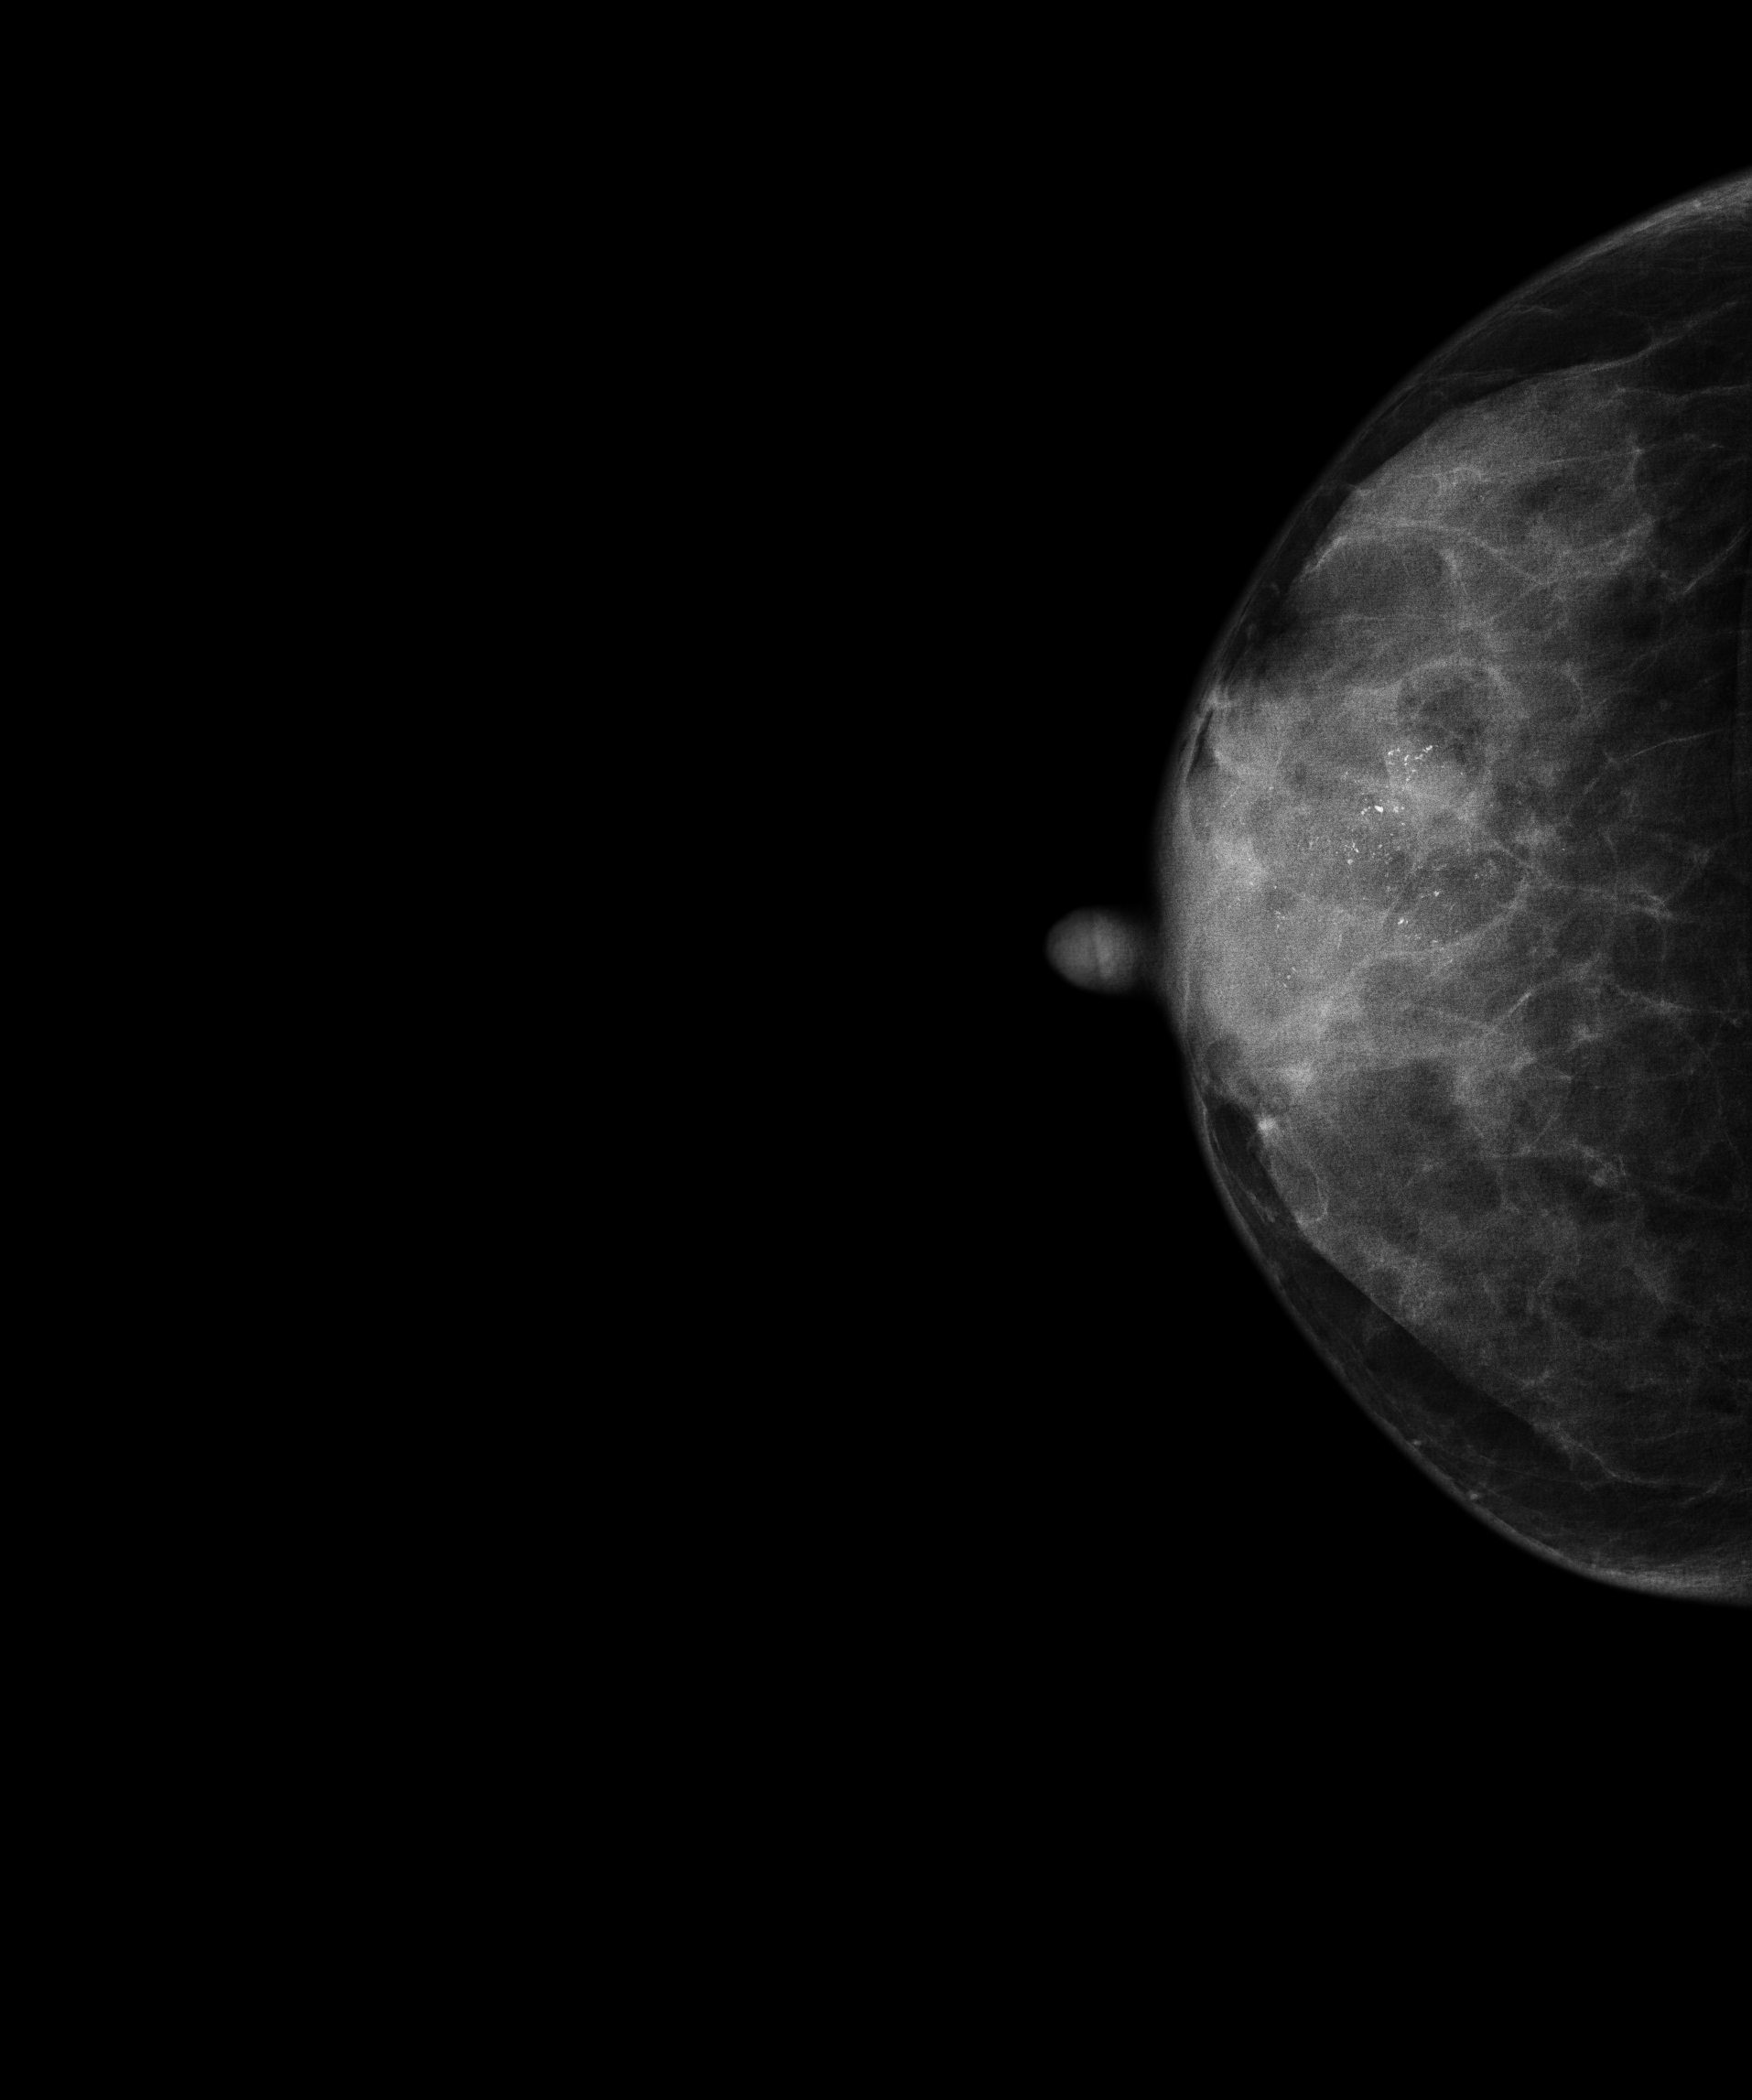
Right-breast mammogram, CC. 49-year-old patient.
This breast has calcifications, biopsy-proven malignant. Molecular subtype: HER2-enriched.